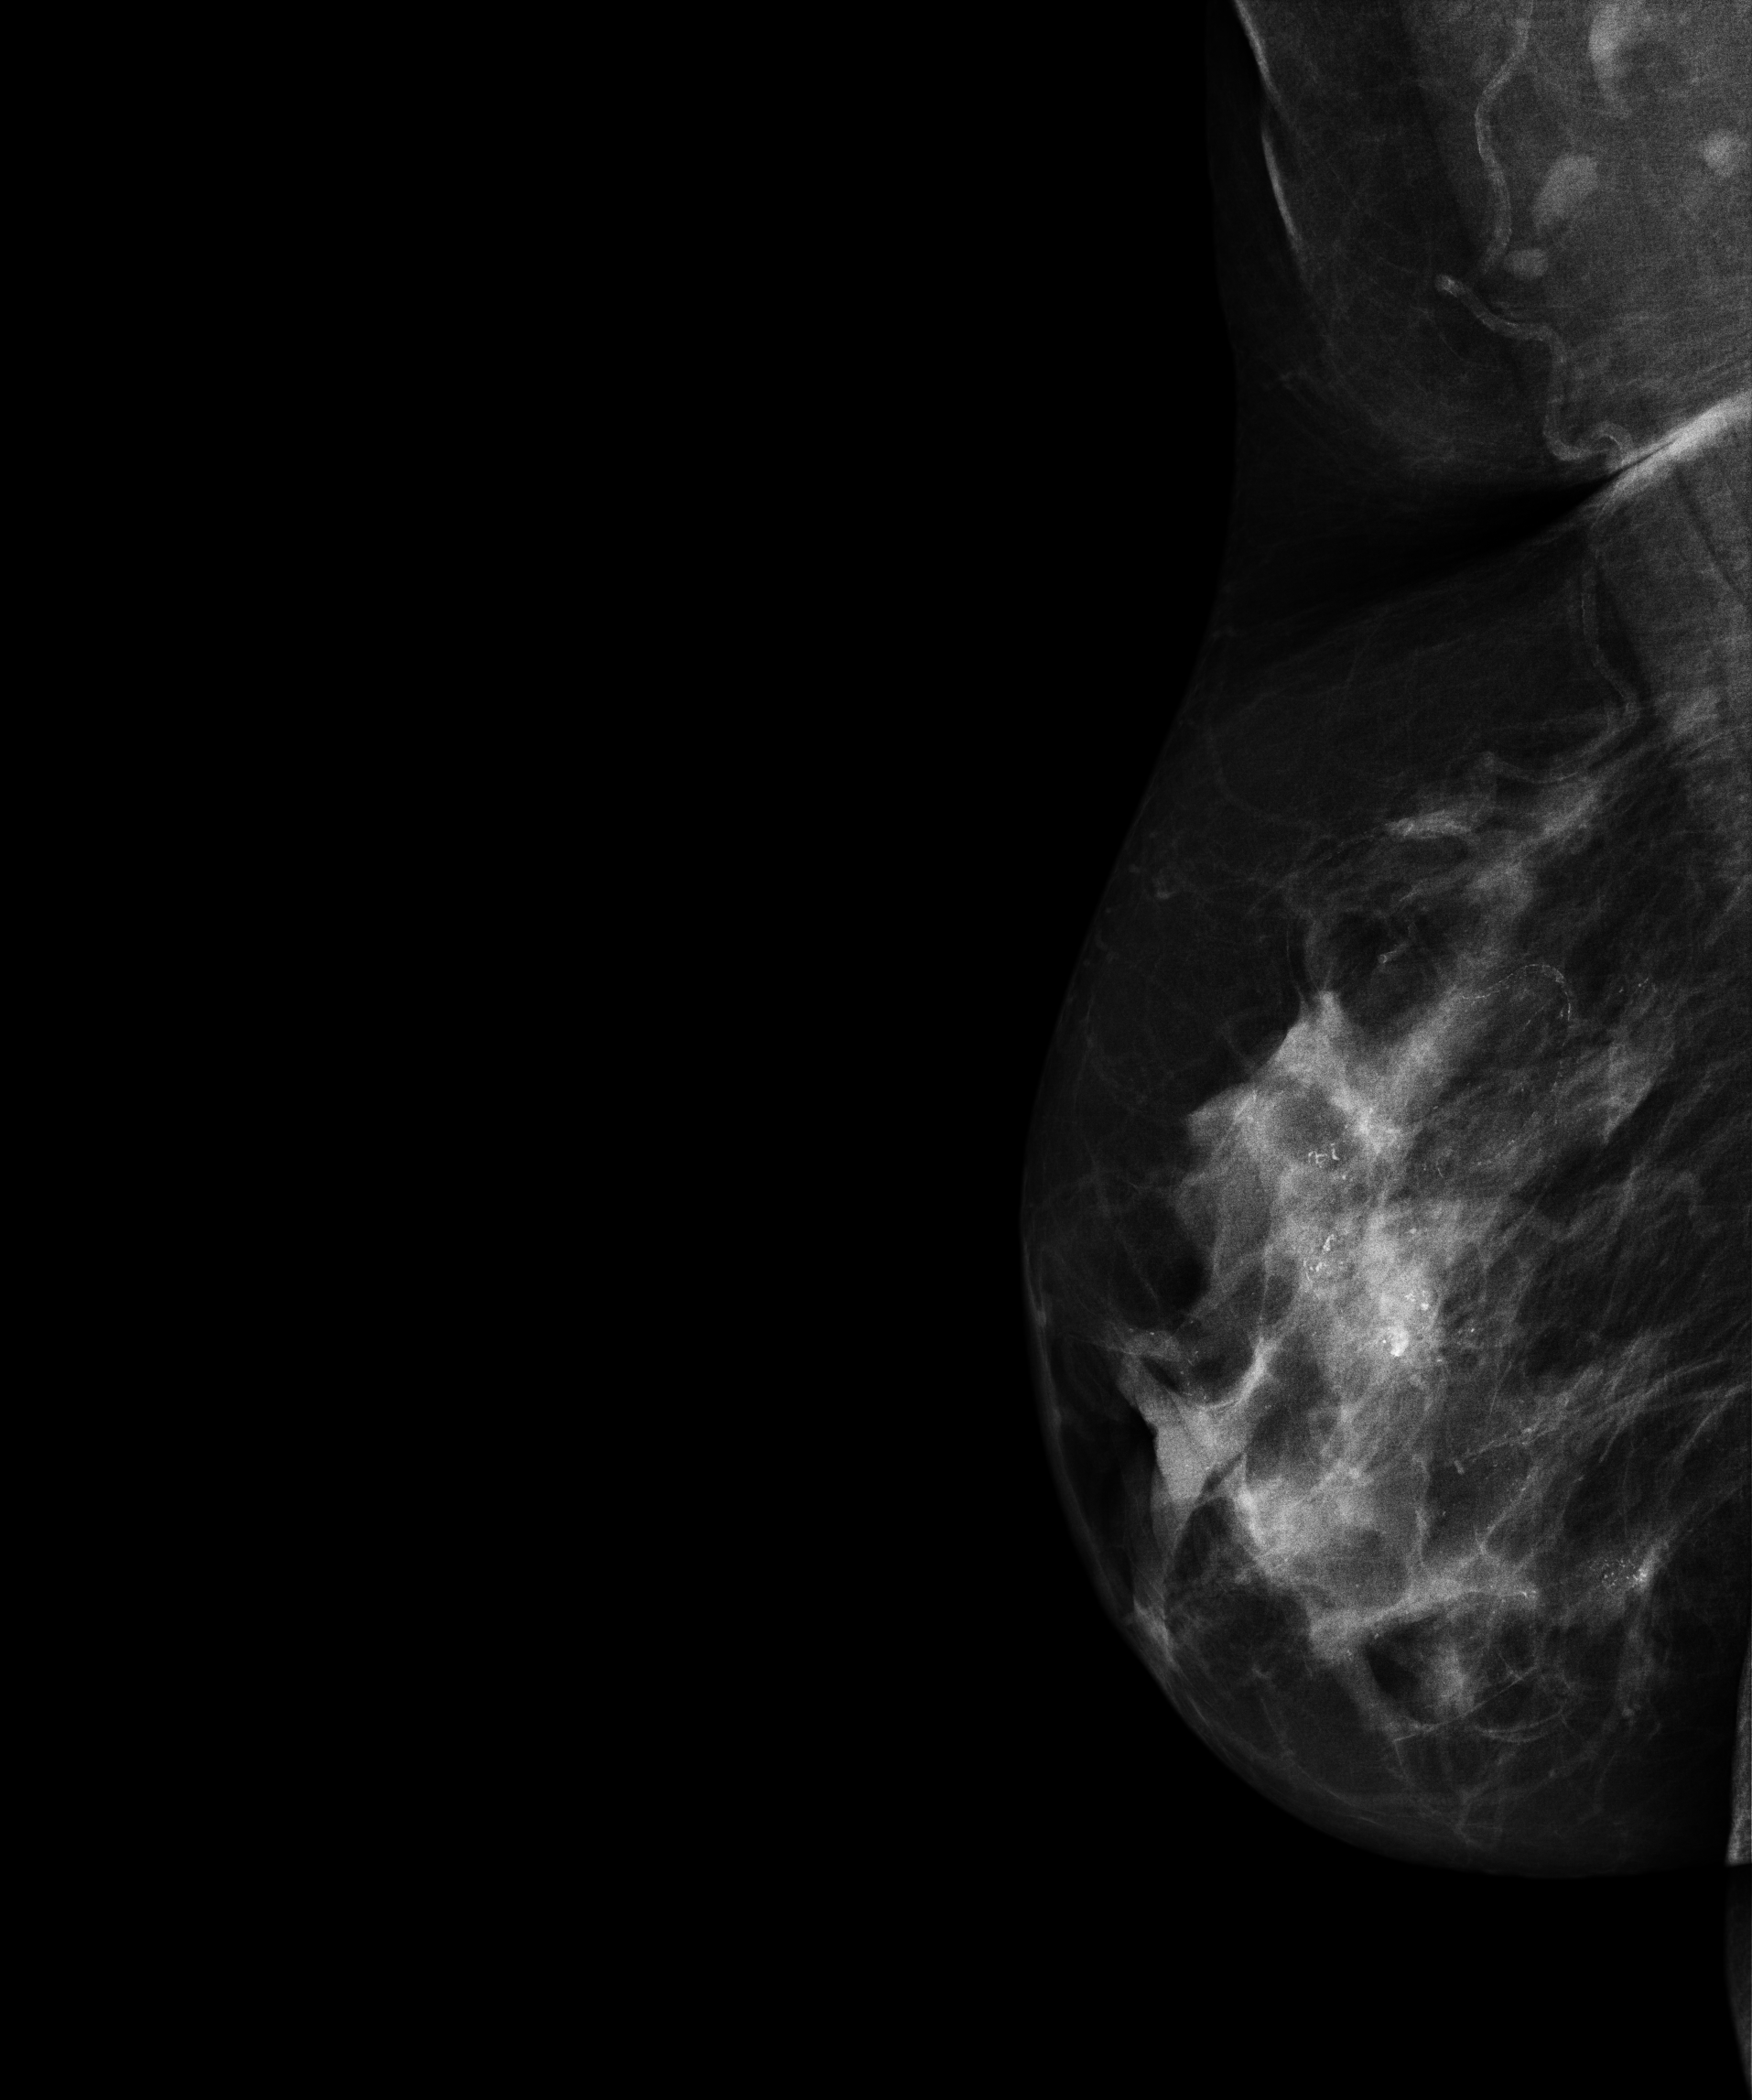
MLO mammogram of the right breast. 61 y/o patient.
This breast has a mass and calcifications, histologically confirmed malignant. Molecular subtype: luminal B.